Digital mammography. Right breast, CC projection. 40-year-old patient.
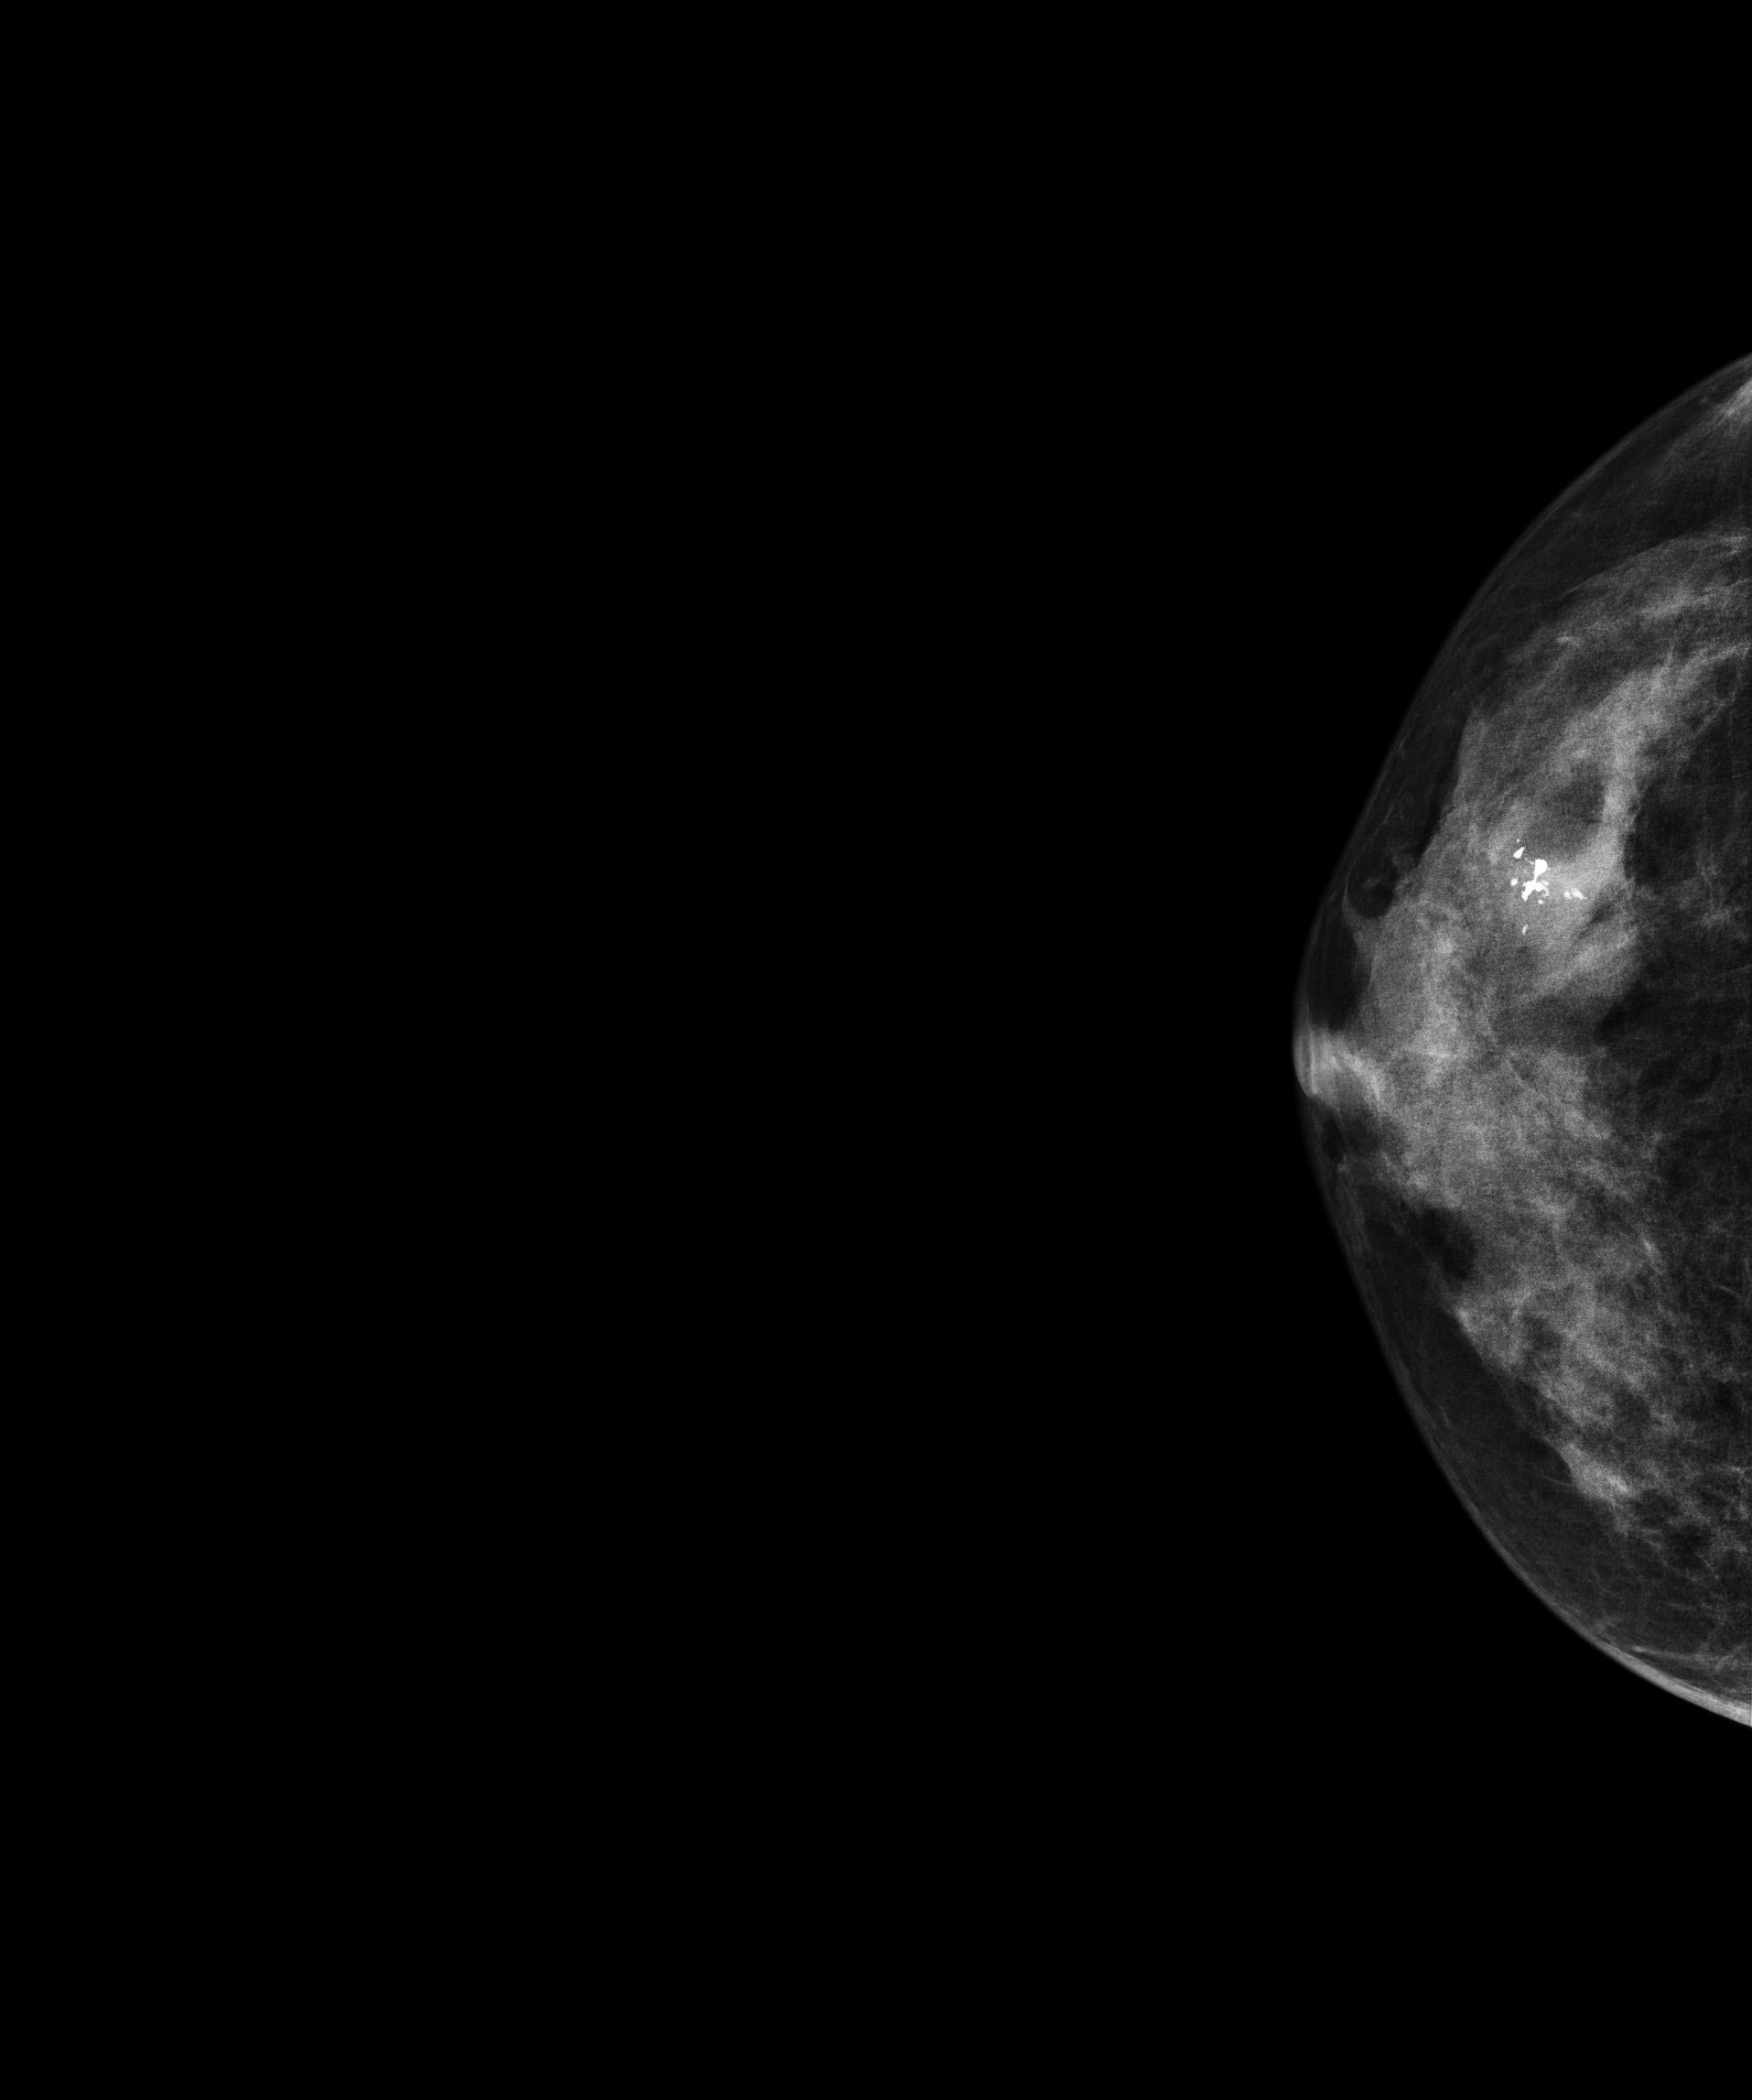
This breast has a mass and calcifications, biopsy-confirmed benign.